Mammogram, right breast, MLO view. Patient age 60.
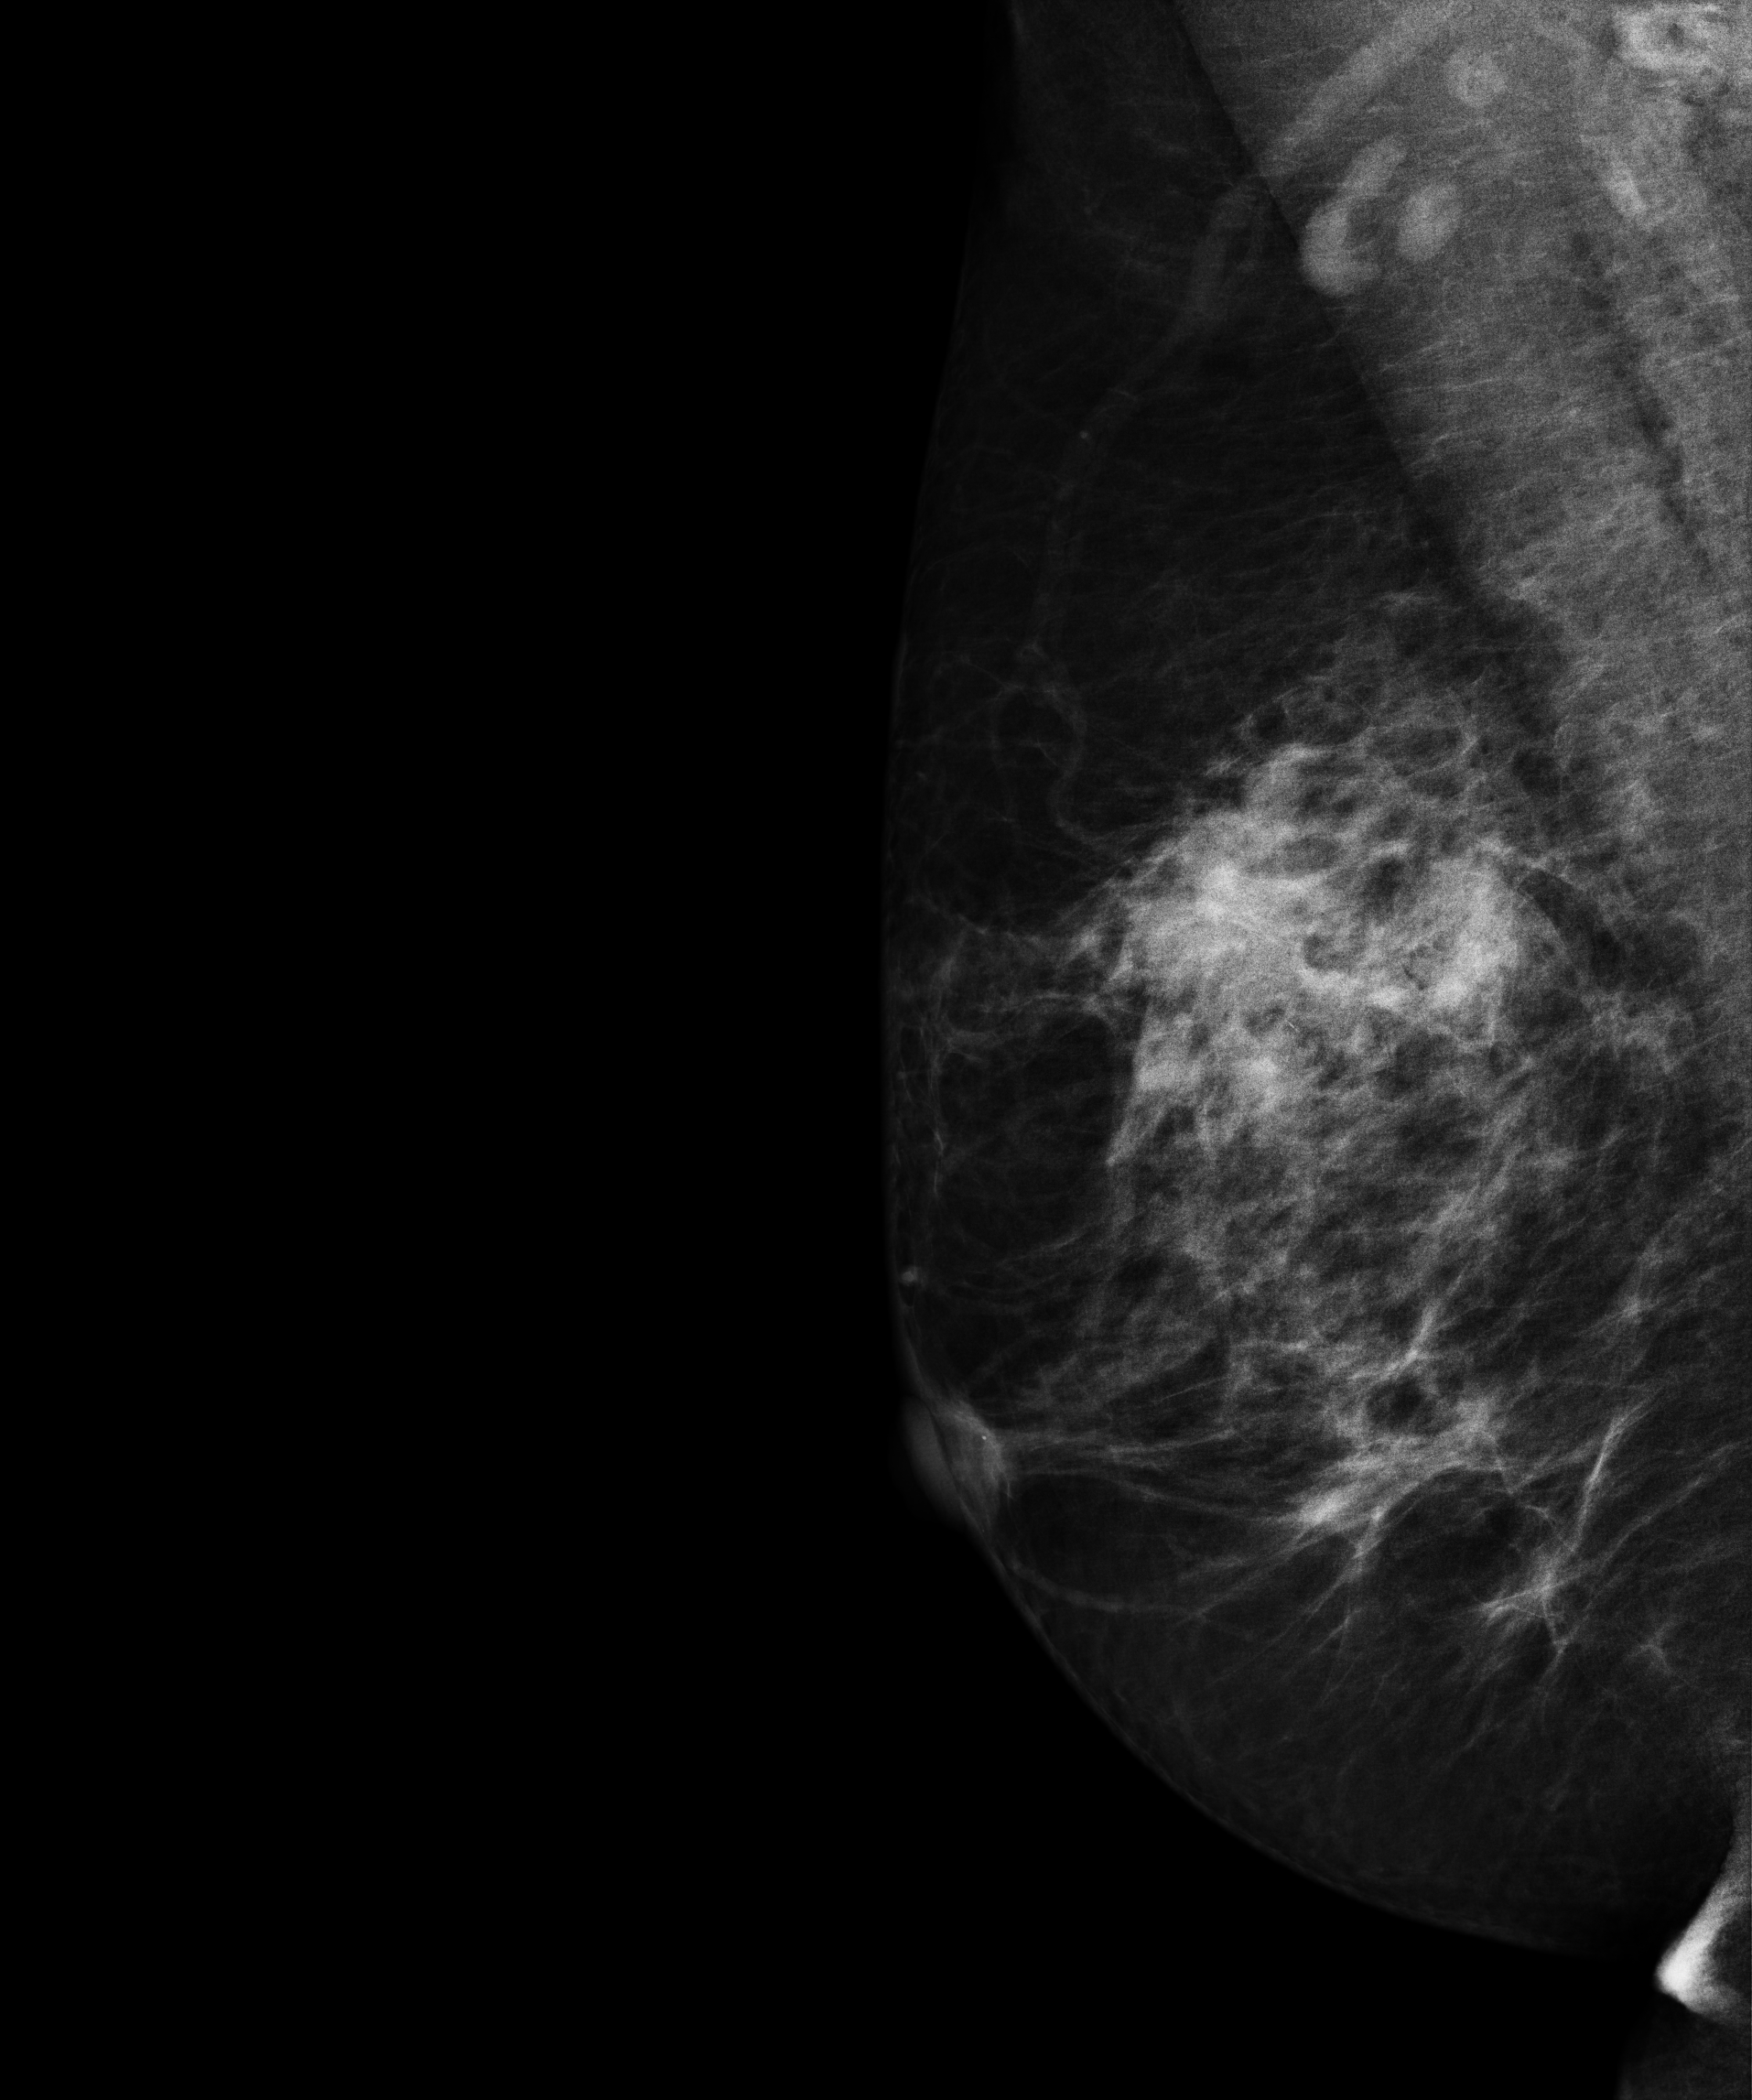
This breast has a mass, histologically confirmed malignant. Molecular subtype: luminal A.